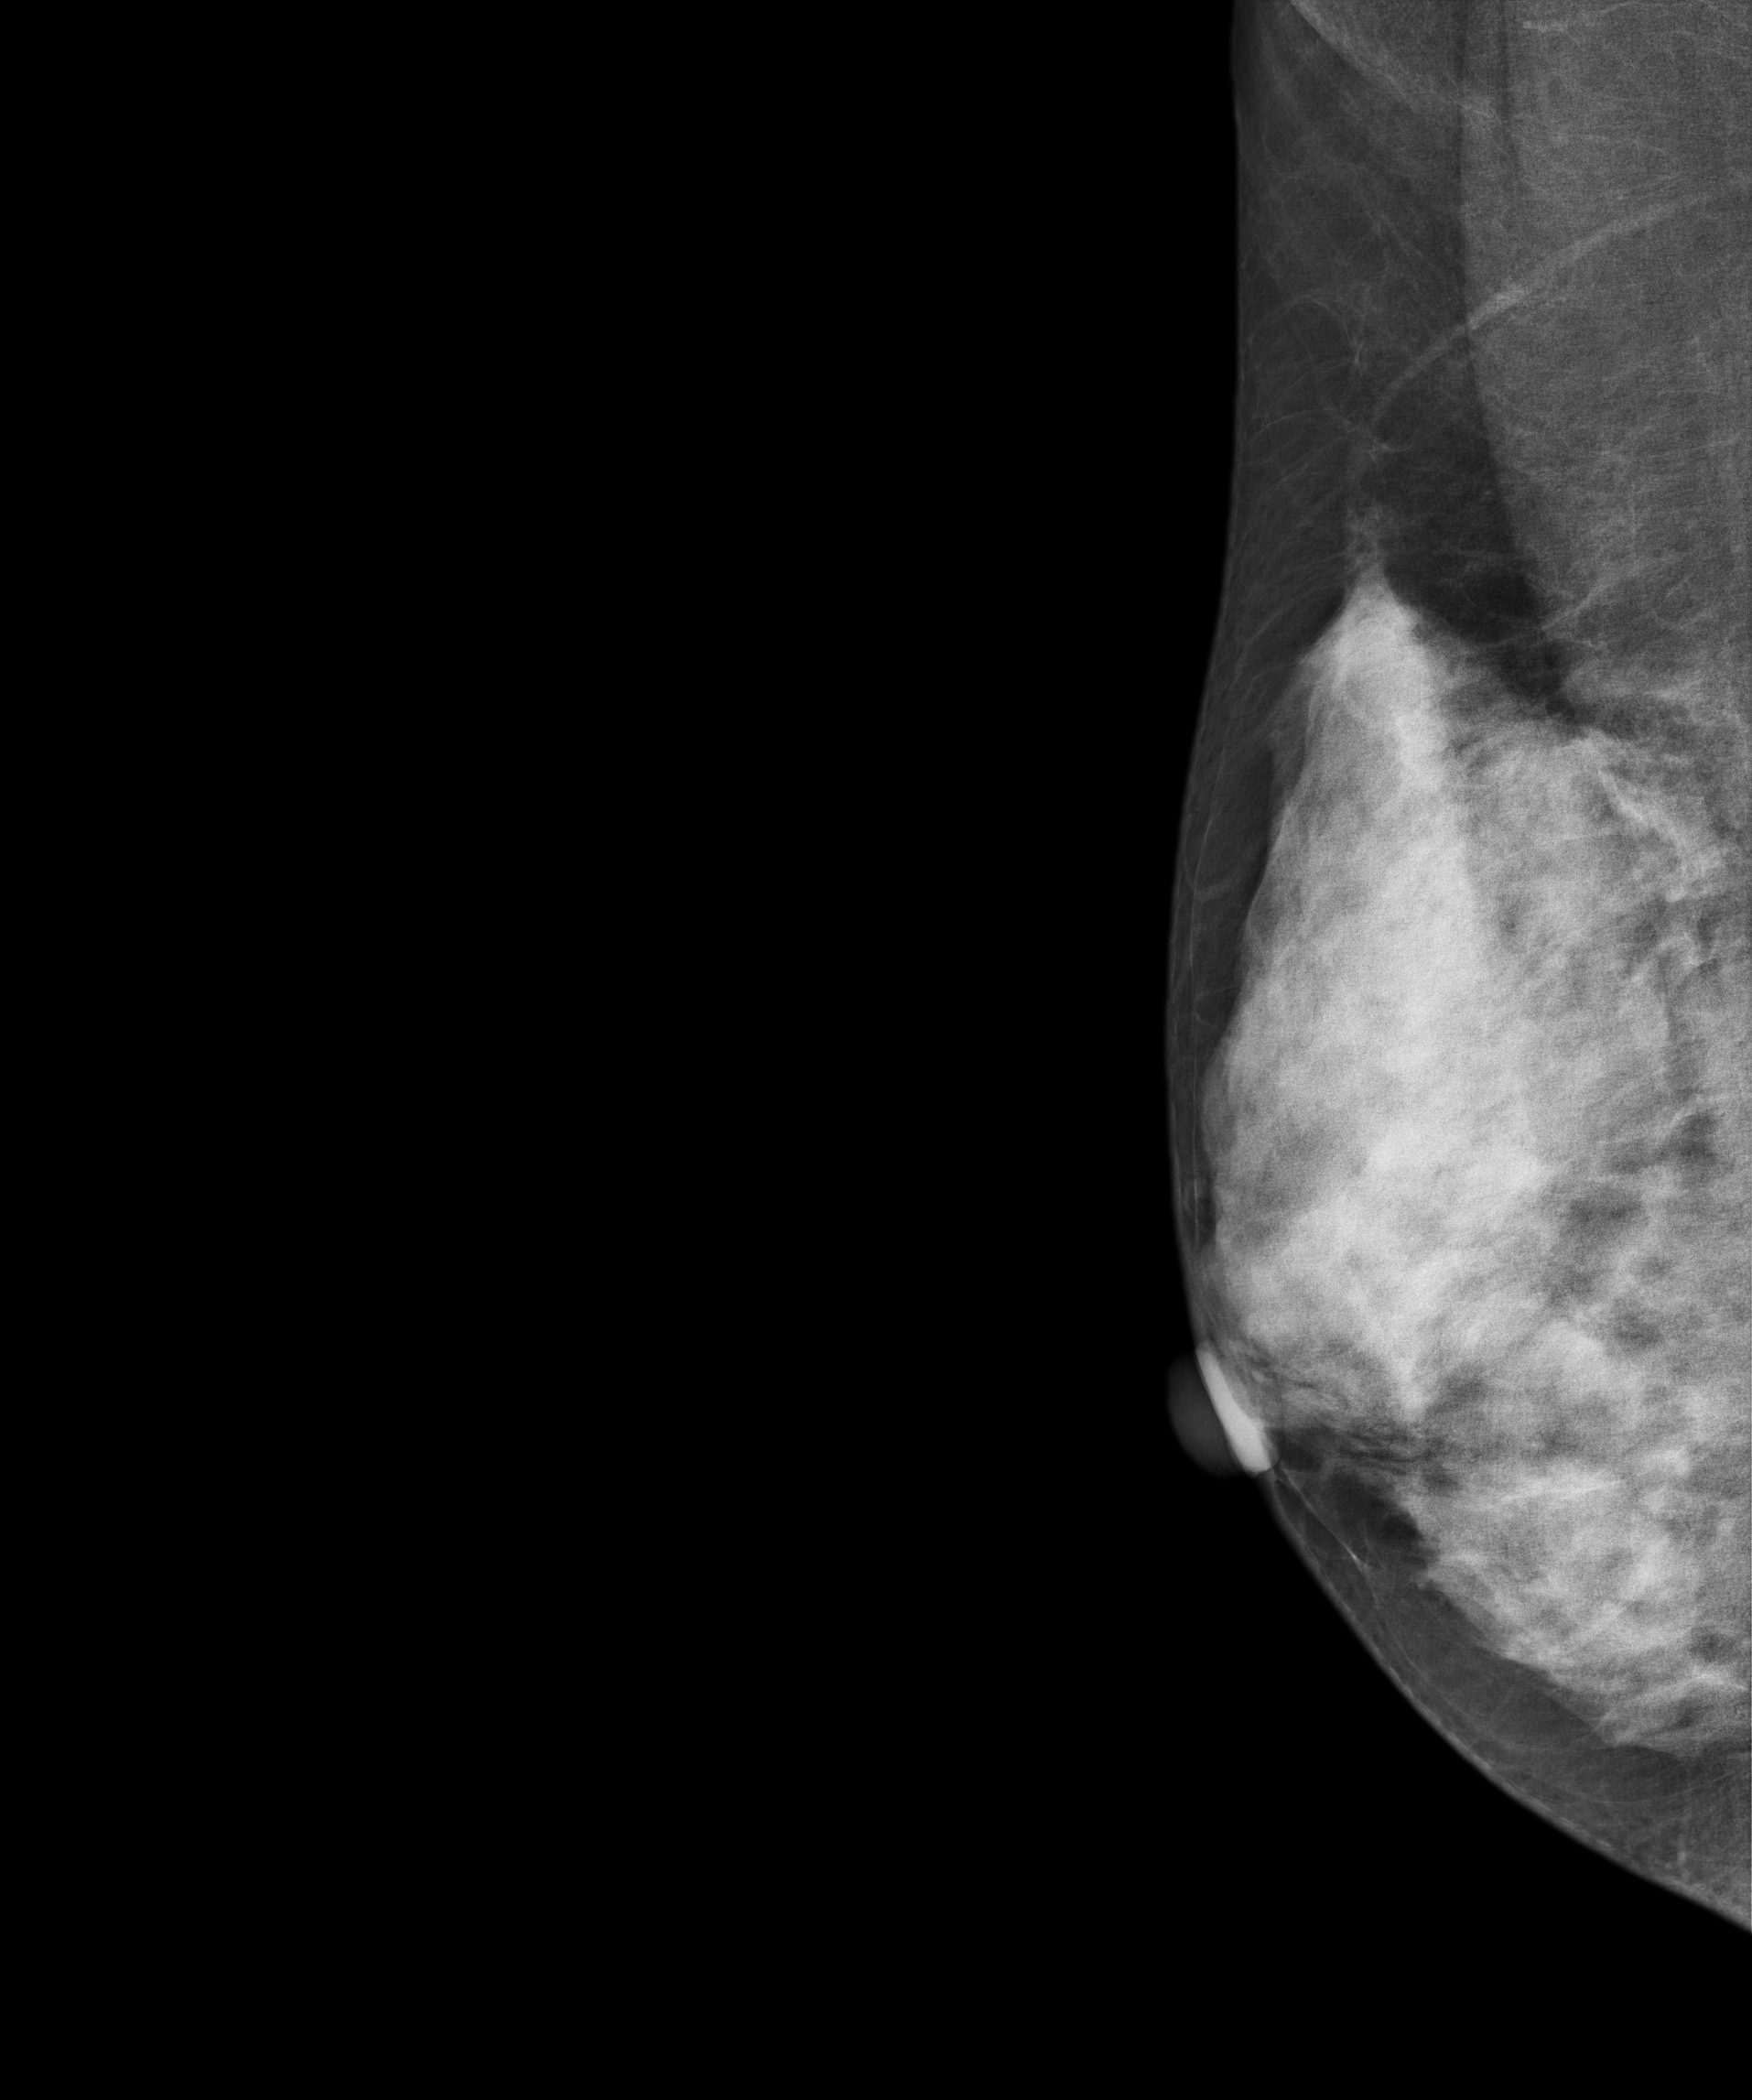
Mammogram, right breast, medio-lateral oblique view. Patient age 53.
Contralateral breast — no documented abnormality on this side.